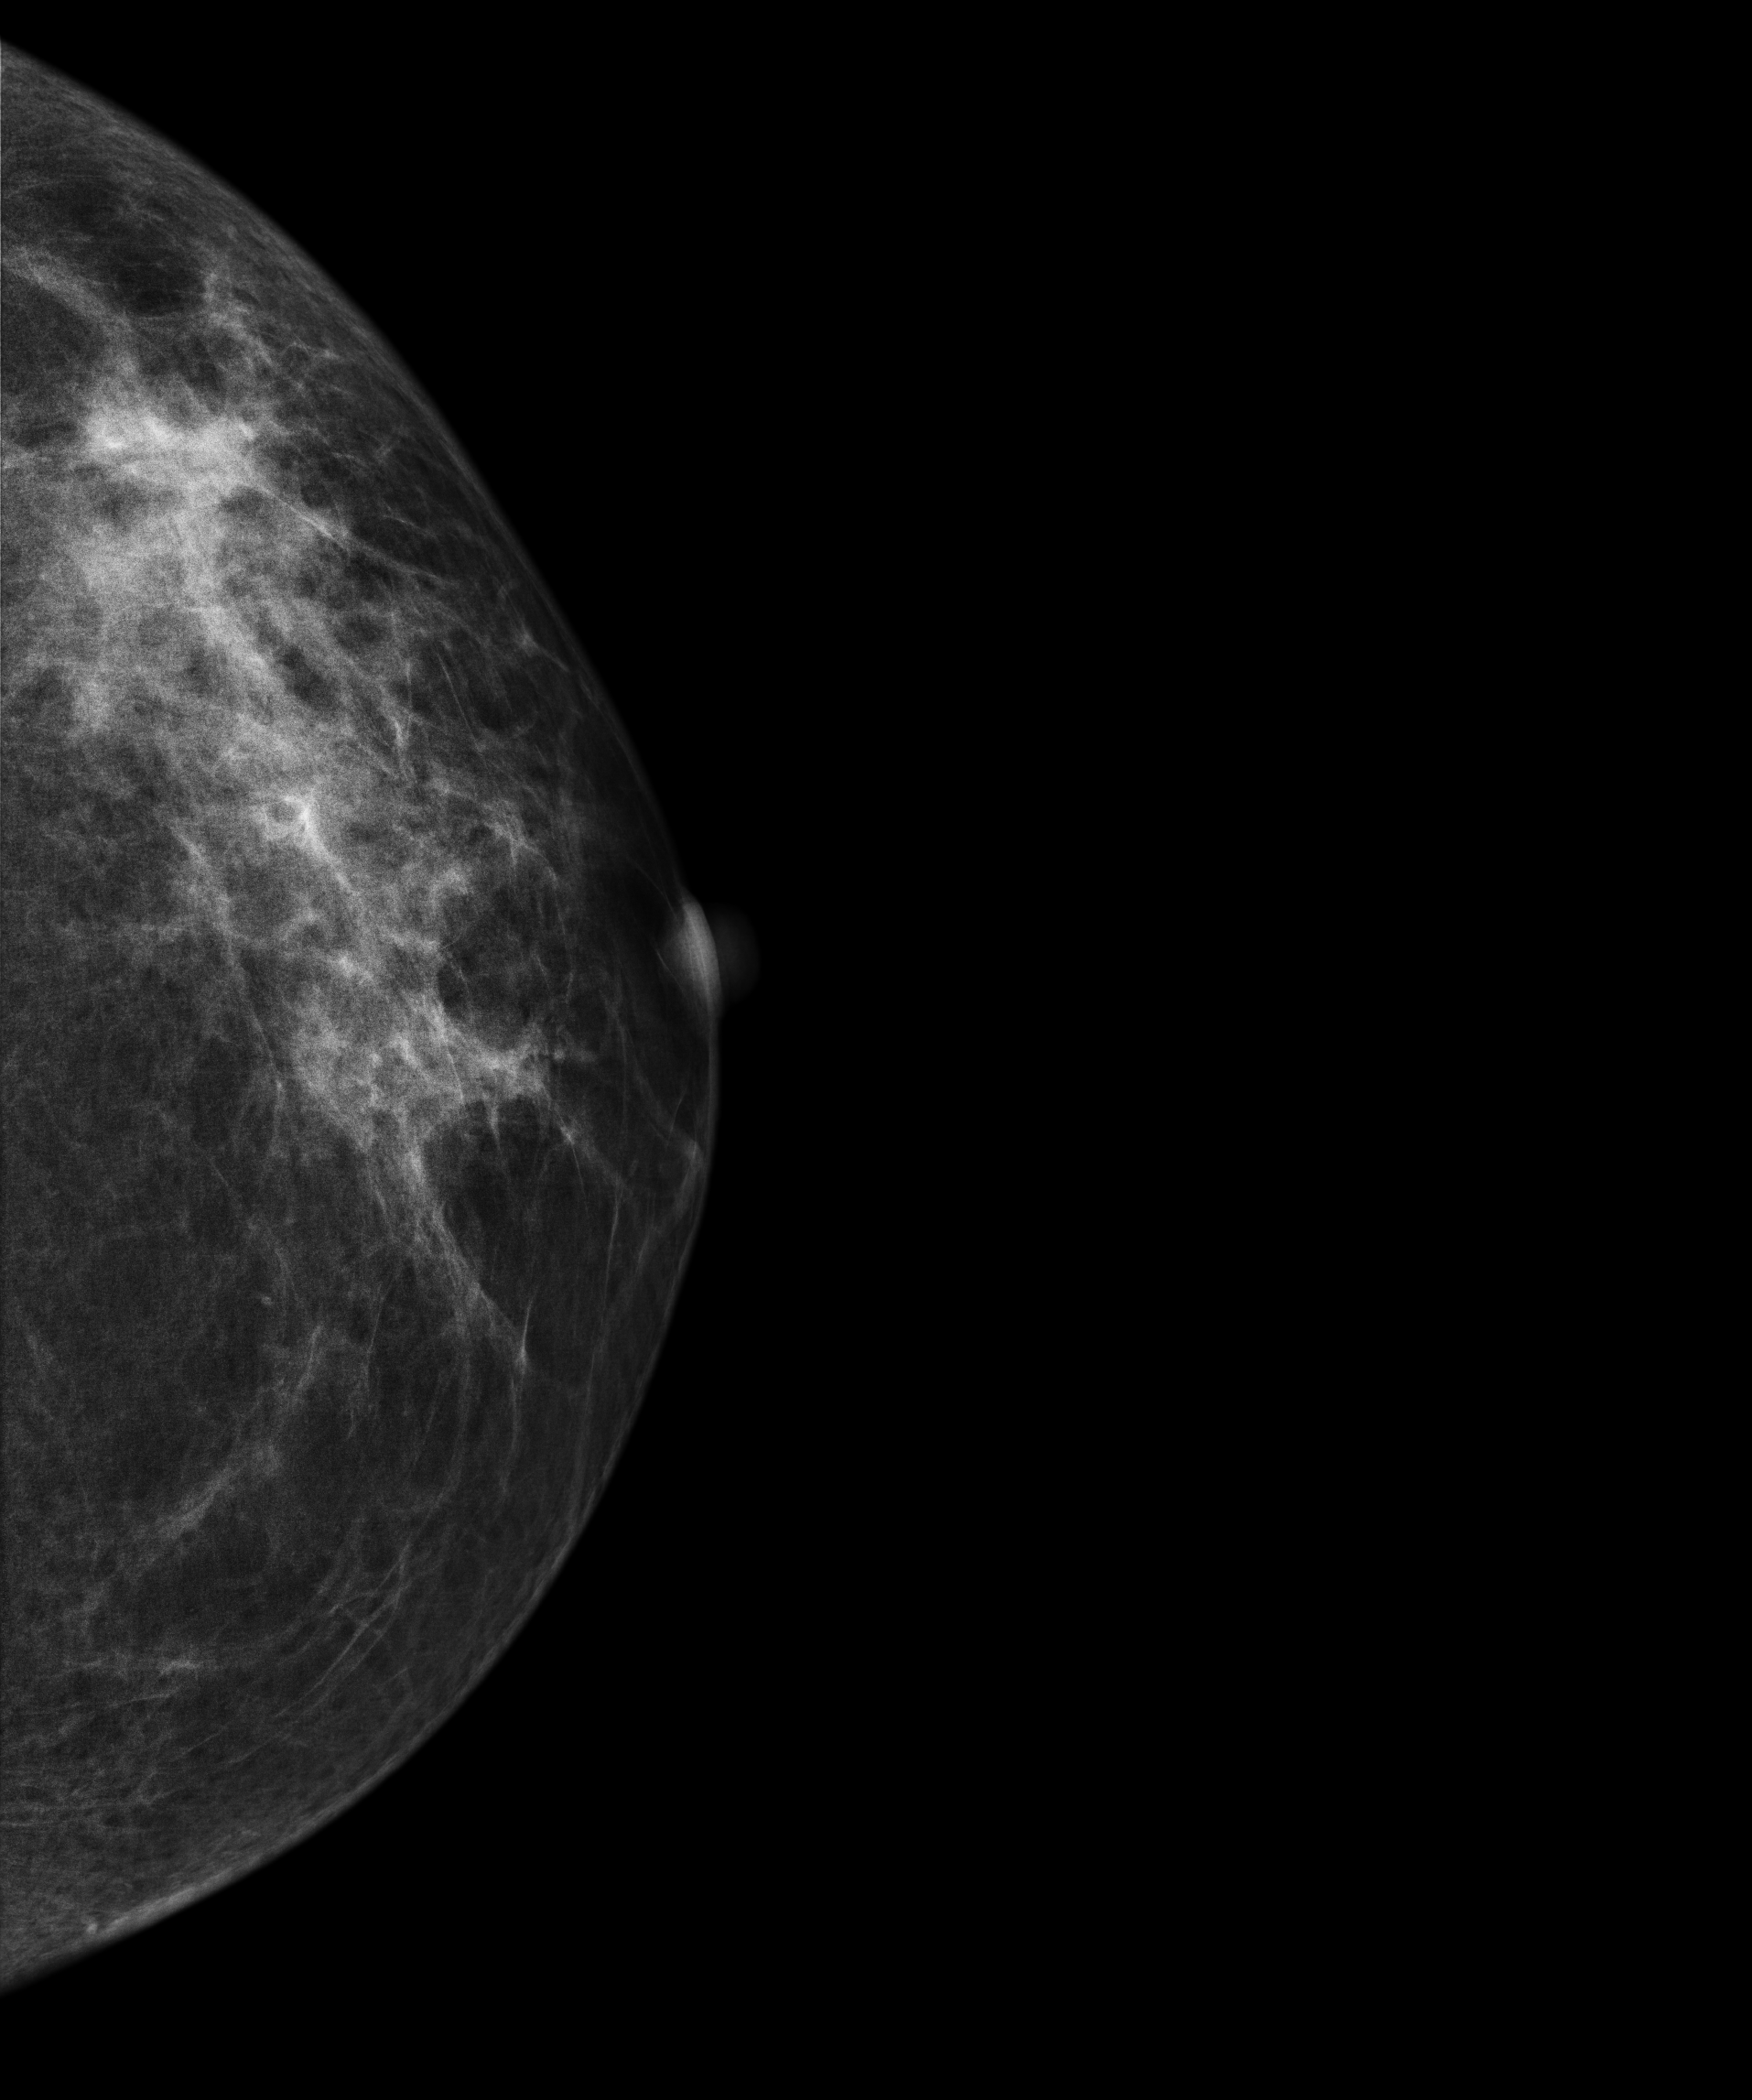
Cranio-caudal mammogram of the left breast. Patient age 56.
This breast has a mass, biopsy-proven benign.